Digital mammography. Right breast, MLO projection. Patient age 35.
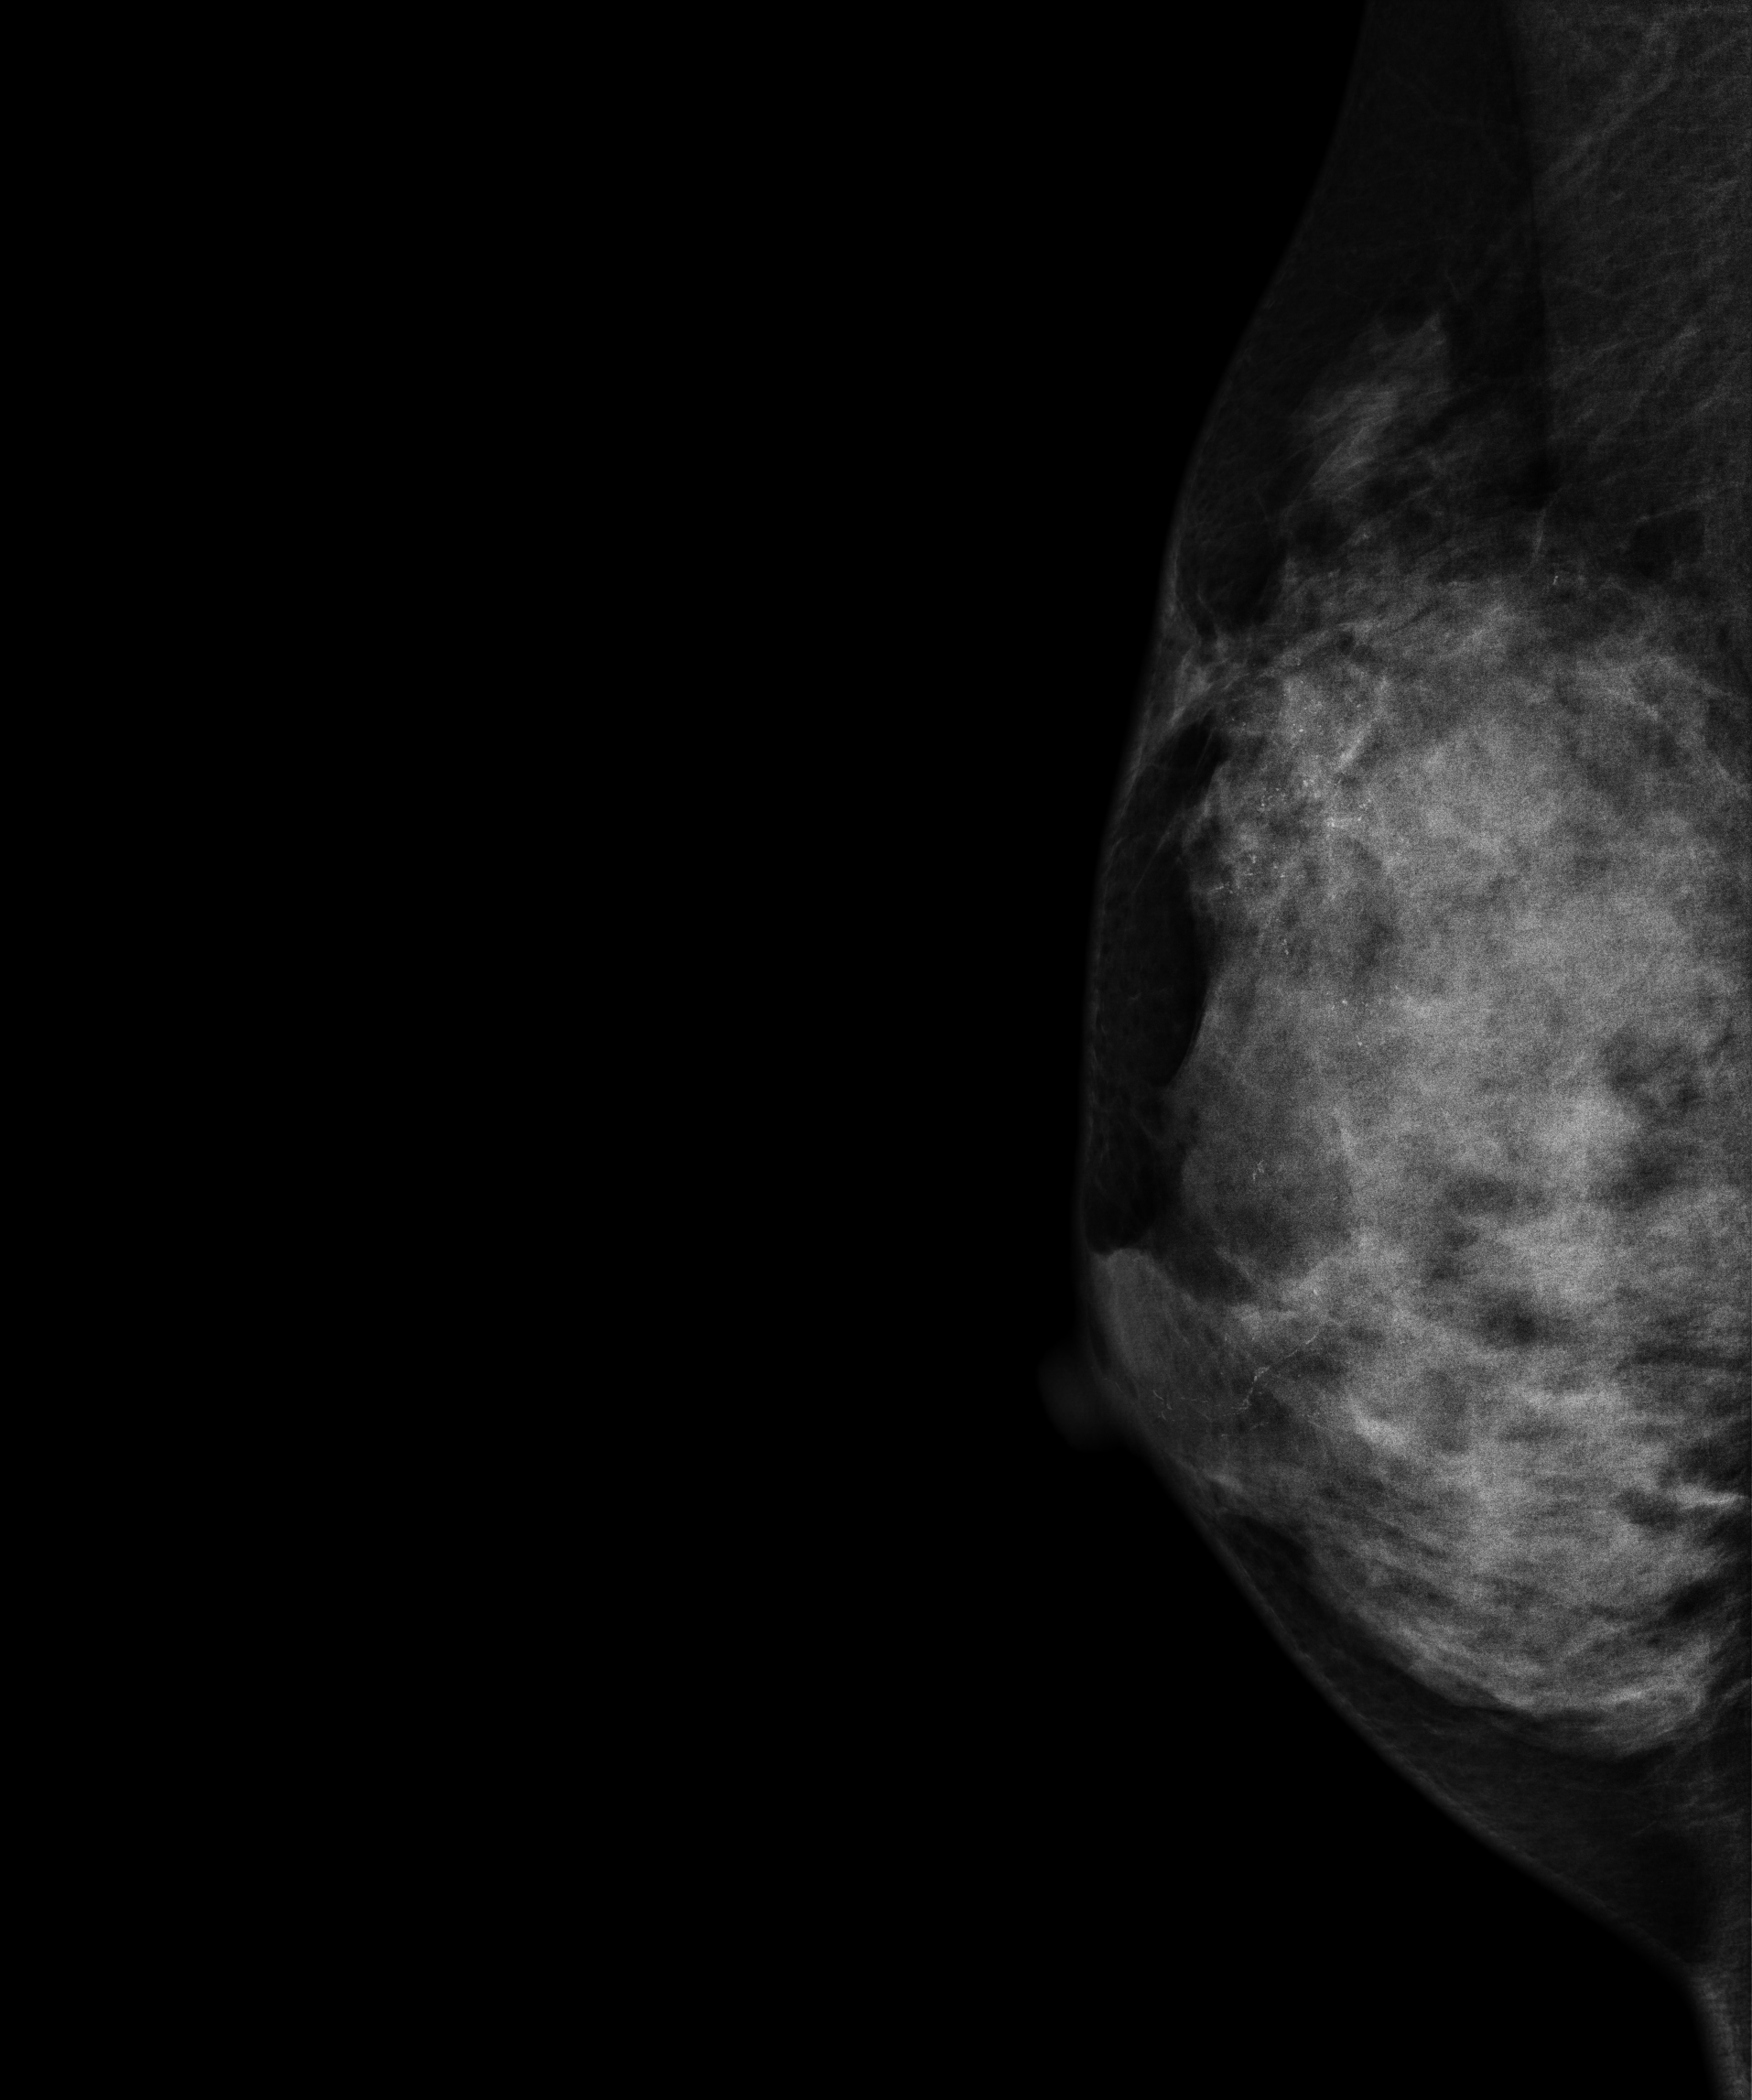
This breast has calcifications, histologically confirmed malignant. Molecular subtype: luminal A.